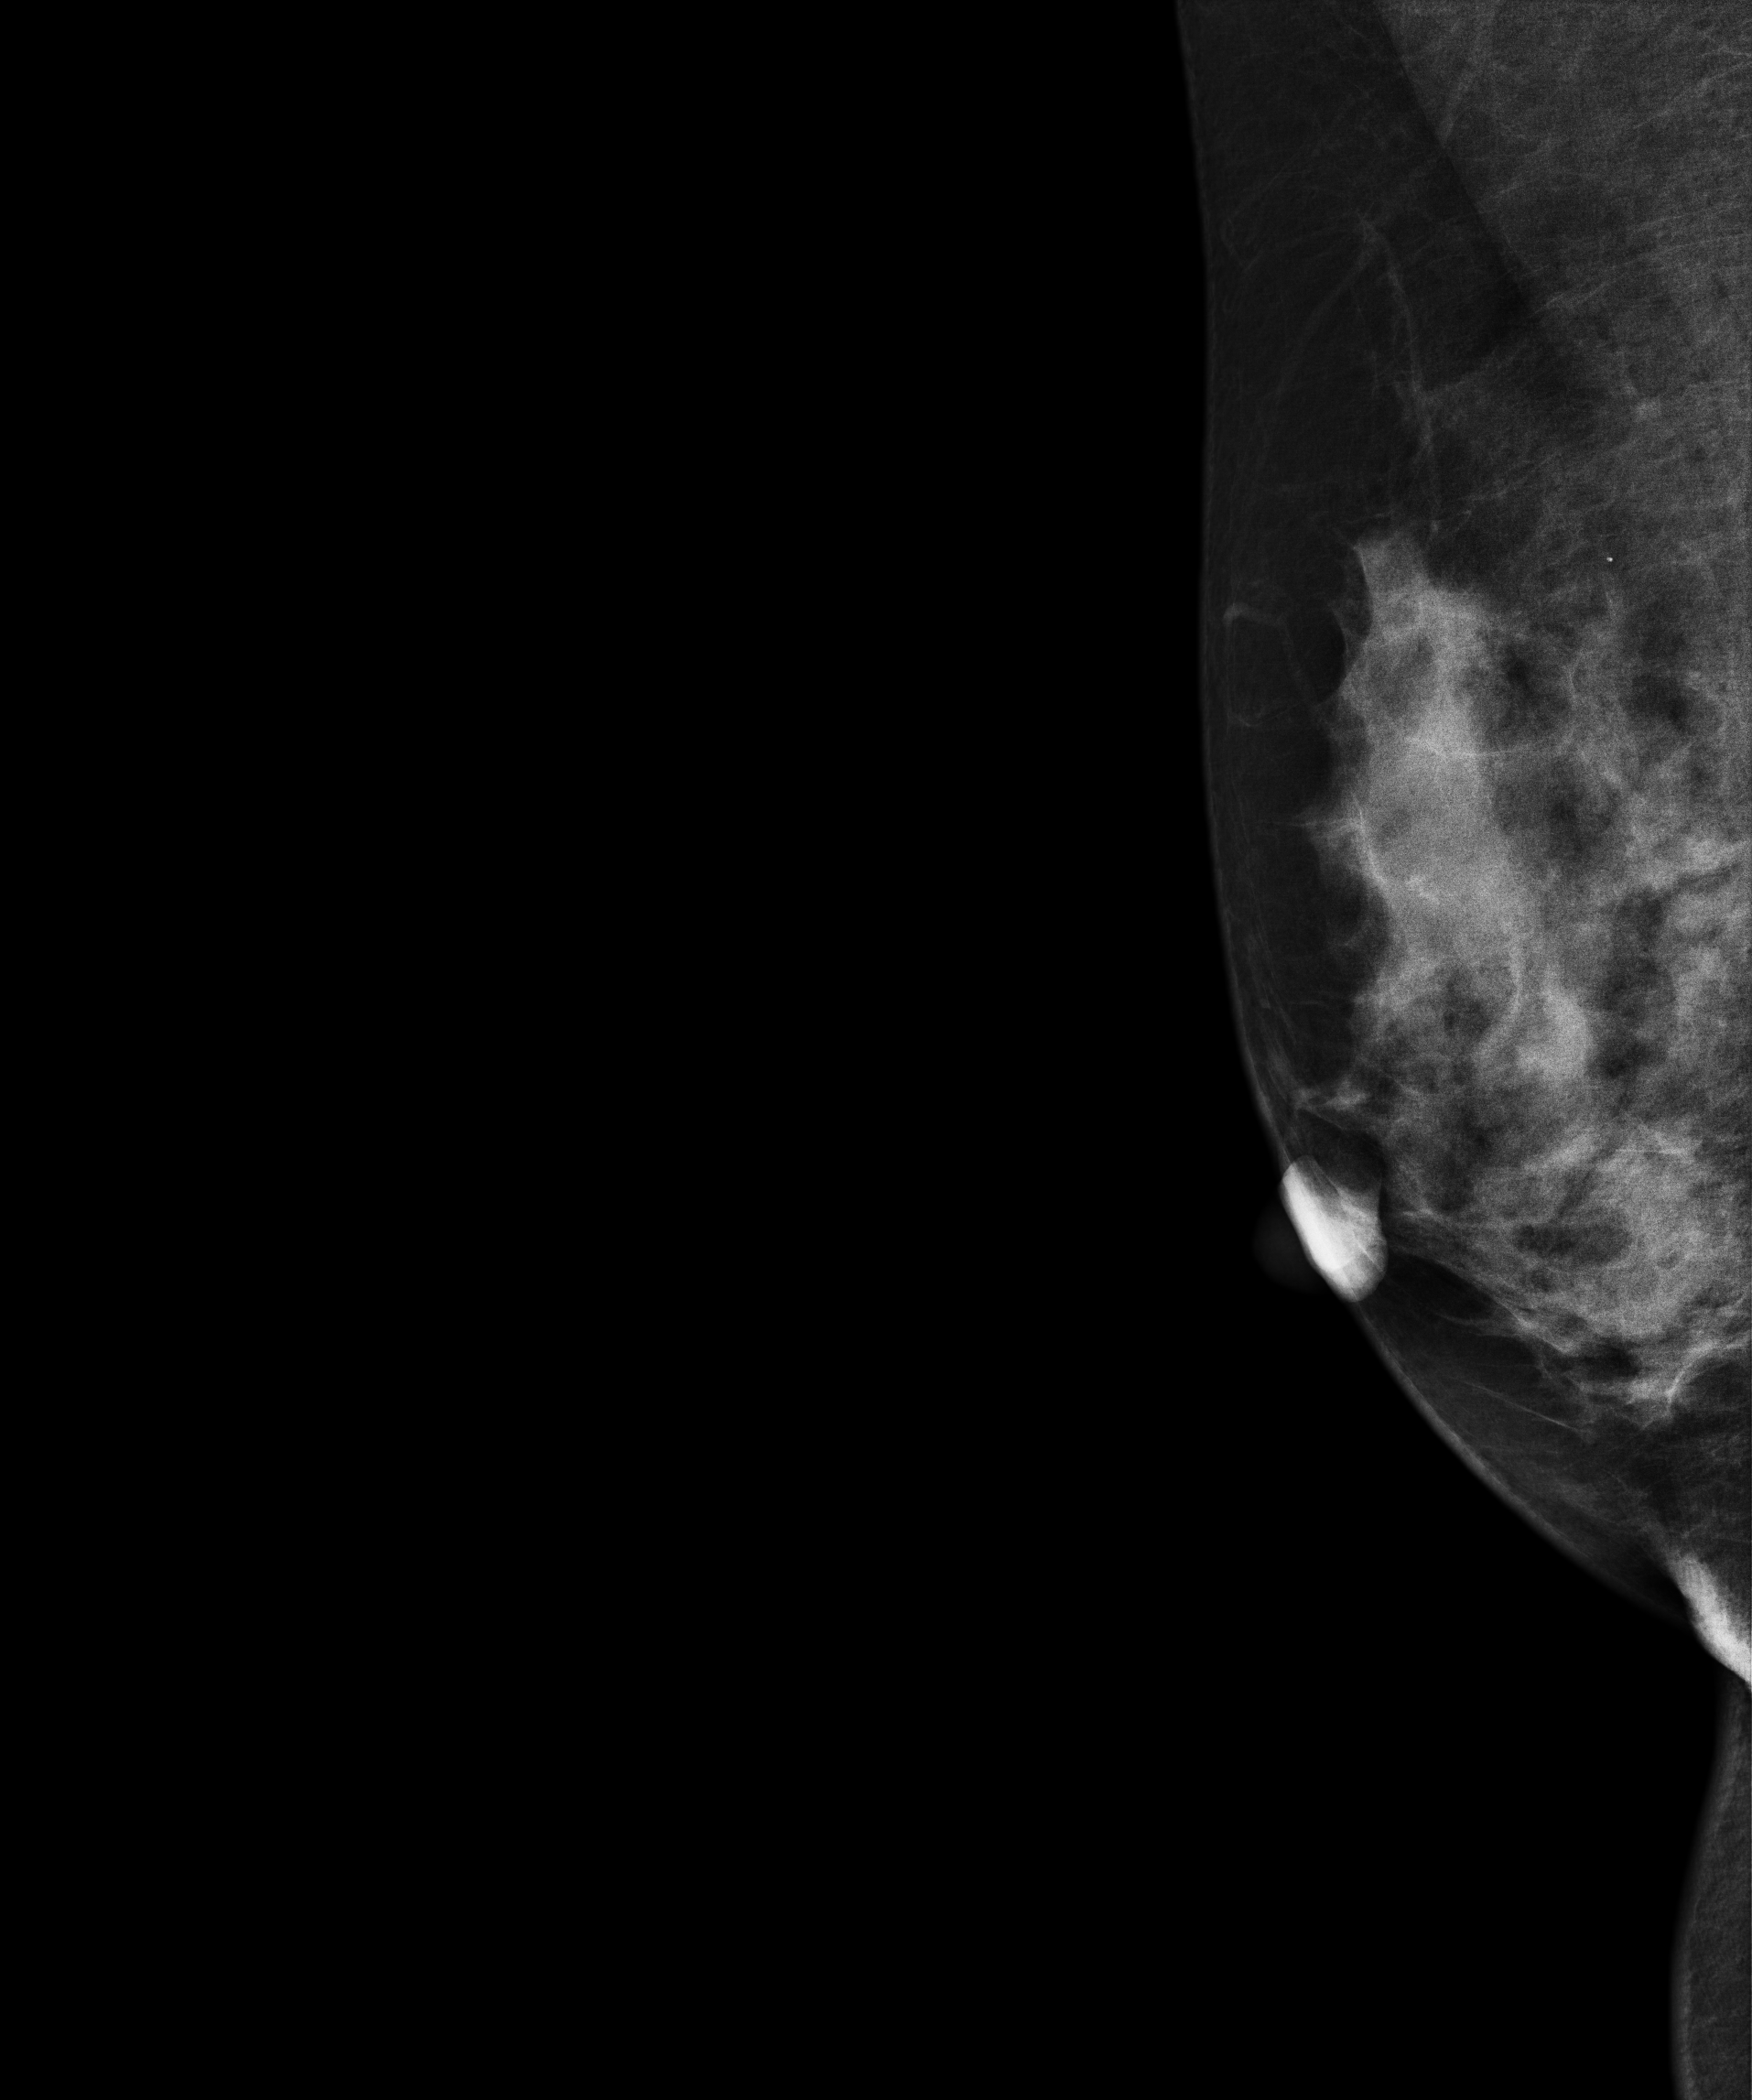
Right-breast mammogram, MLO. Patient age 46.
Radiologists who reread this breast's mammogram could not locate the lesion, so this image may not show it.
This breast has a mass, histologically confirmed benign.